Medio-lateral oblique mammogram of the left breast. Patient age 60.
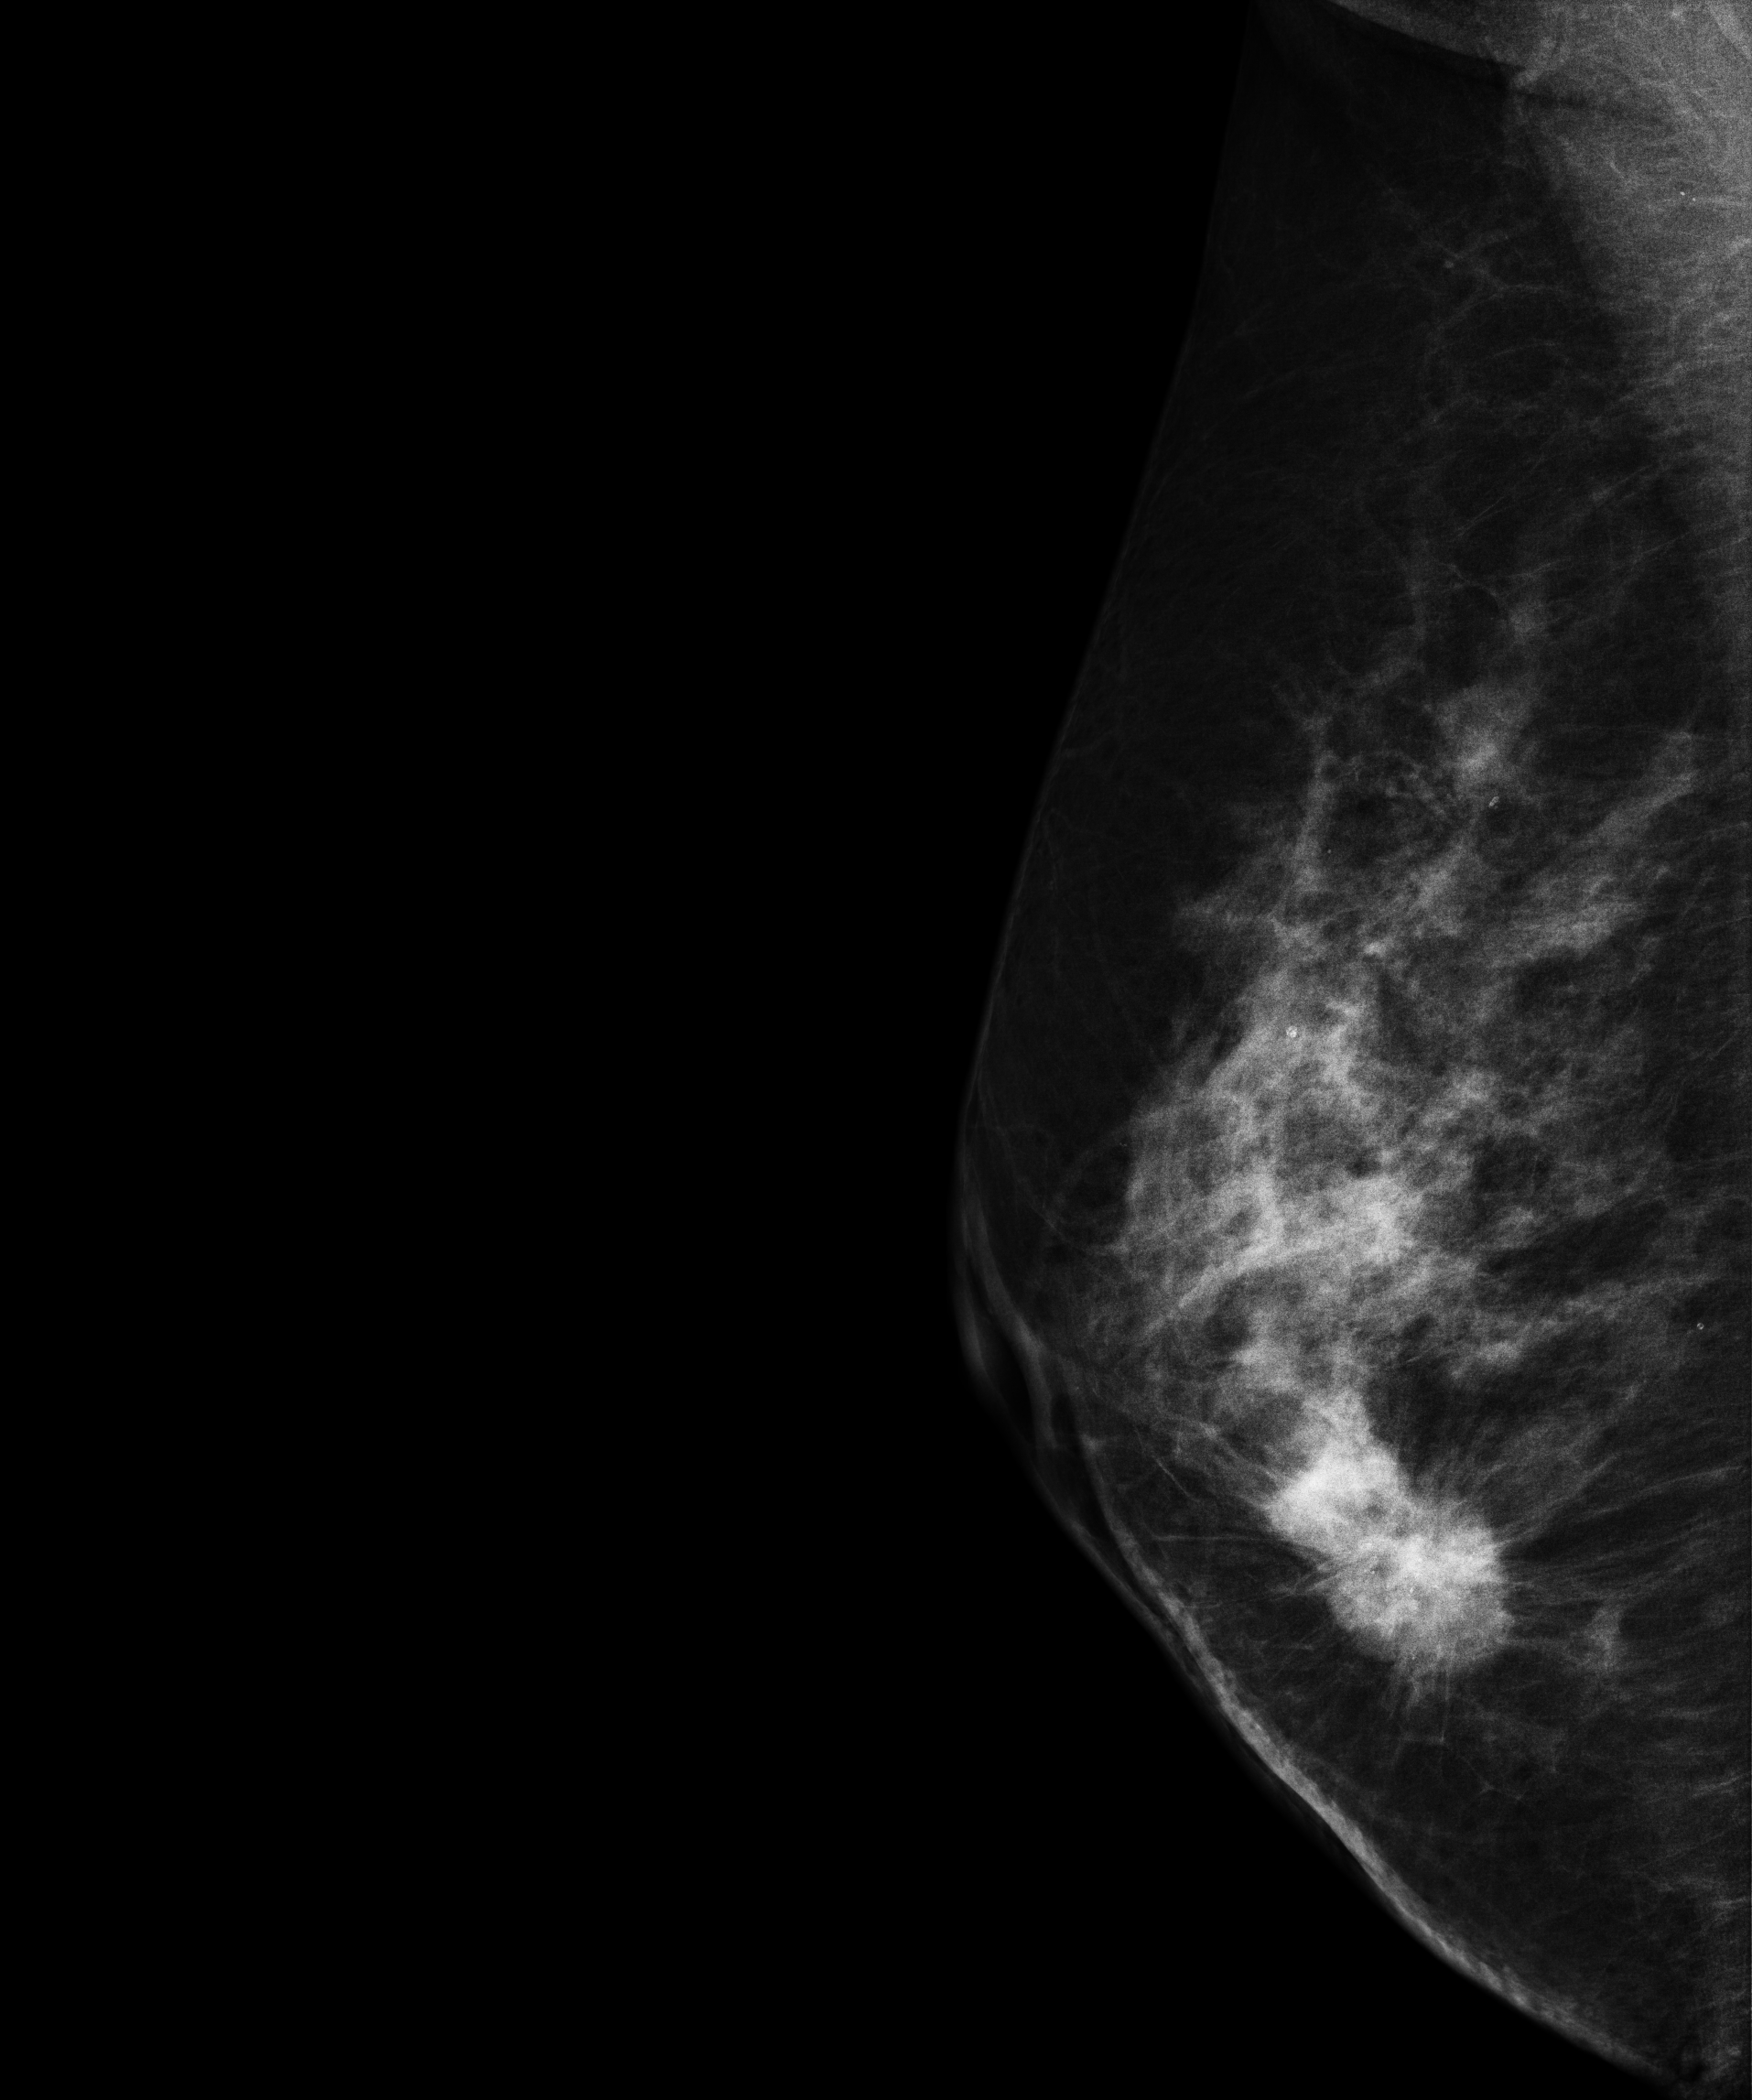
Contralateral breast — no documented abnormality on this side.